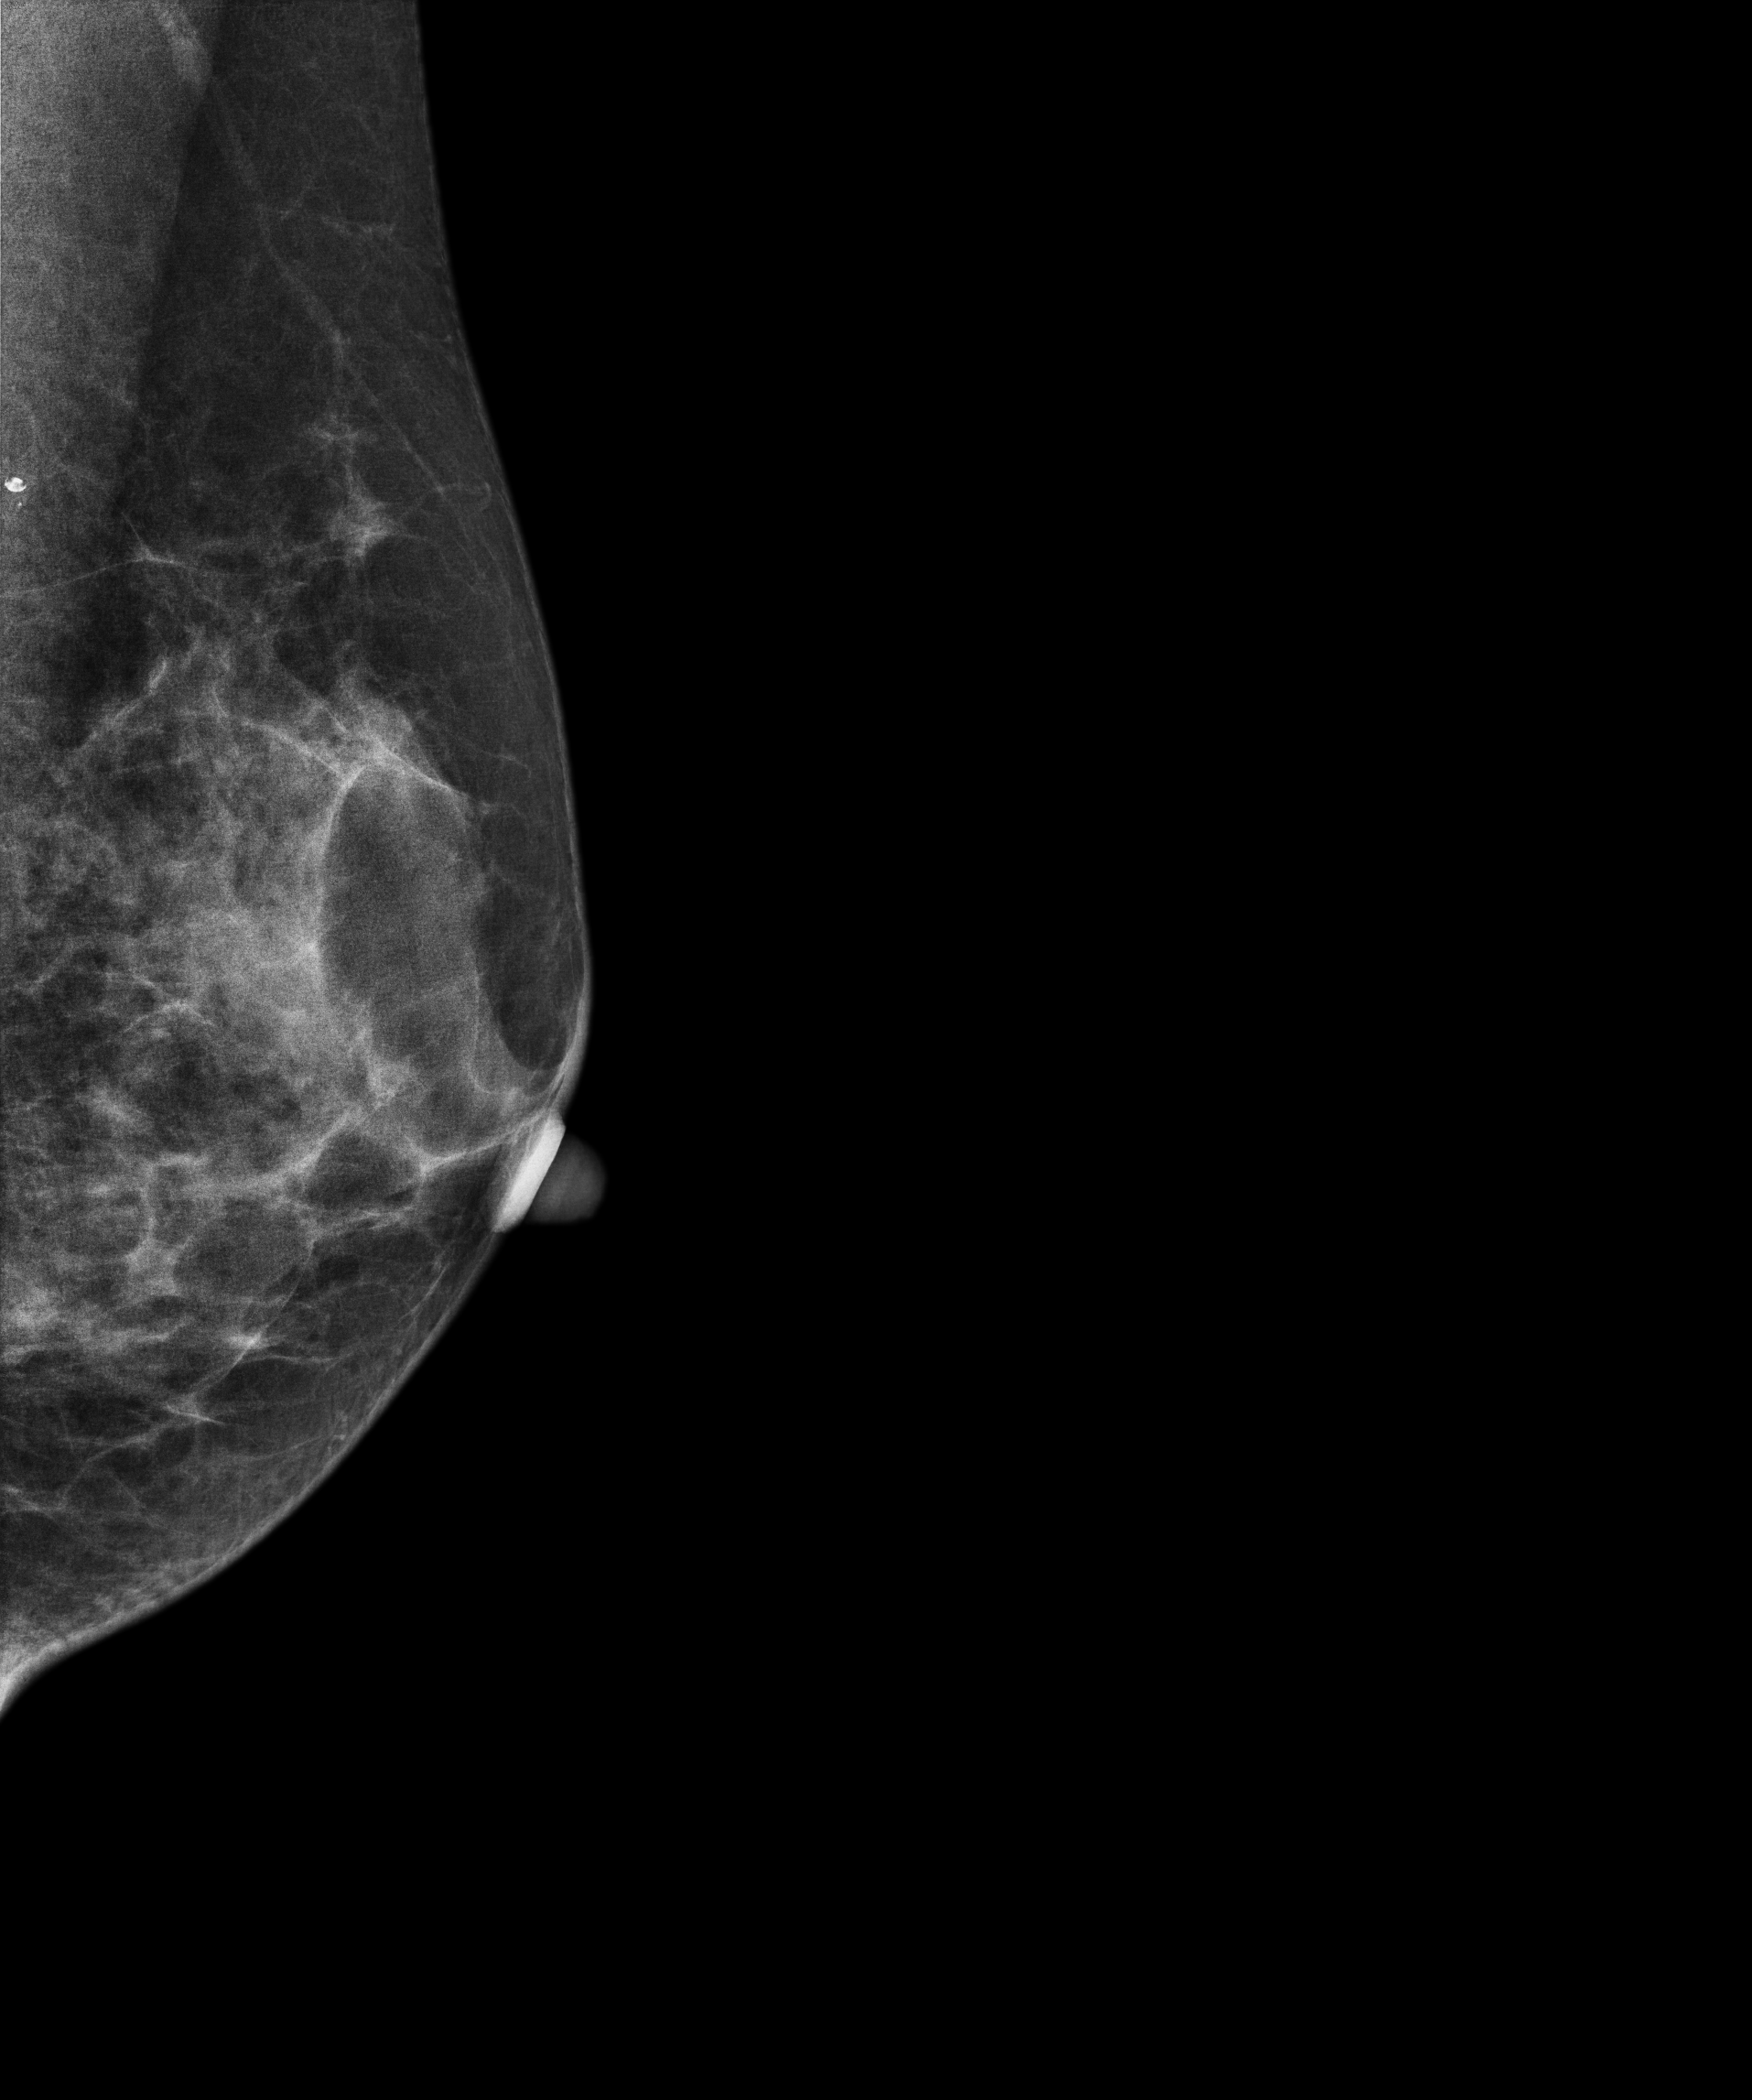
Medio-lateral oblique mammogram of the left breast. Patient age 37.
This breast has a mass, biopsy-confirmed benign.